Mammogram, left breast, CC view. Patient age 32.
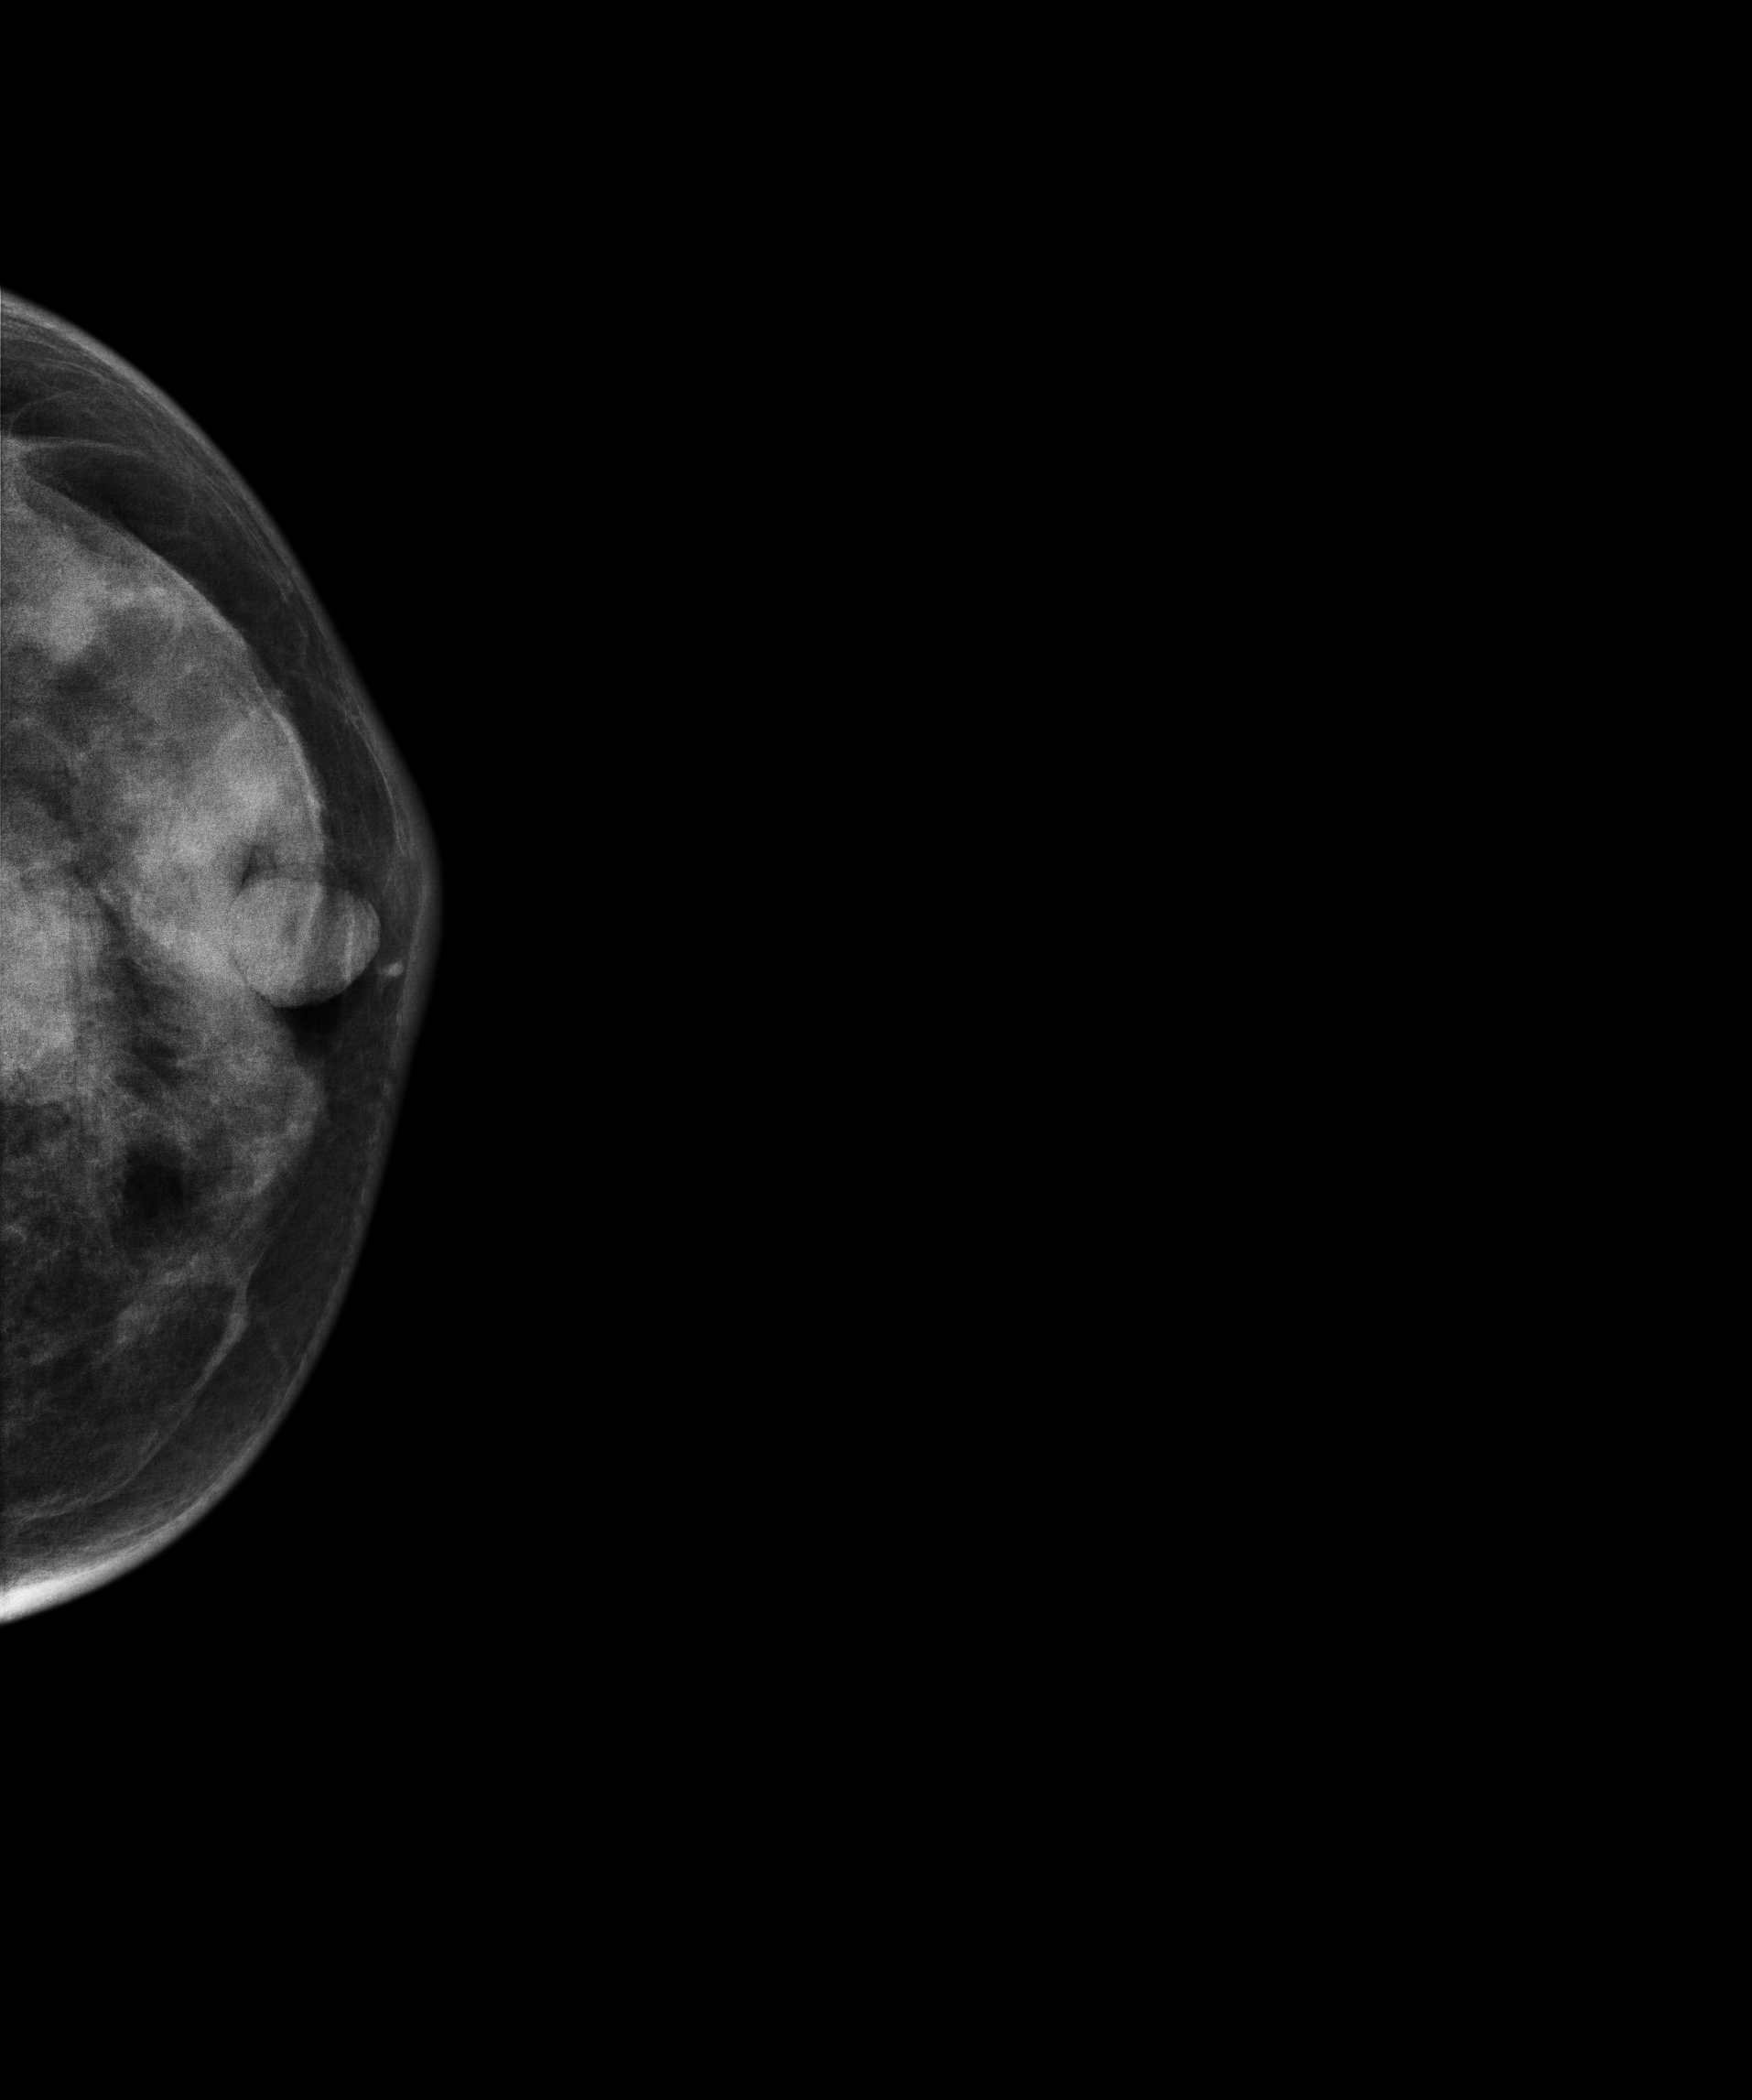
This breast has a mass and calcifications, pathology-confirmed malignant.